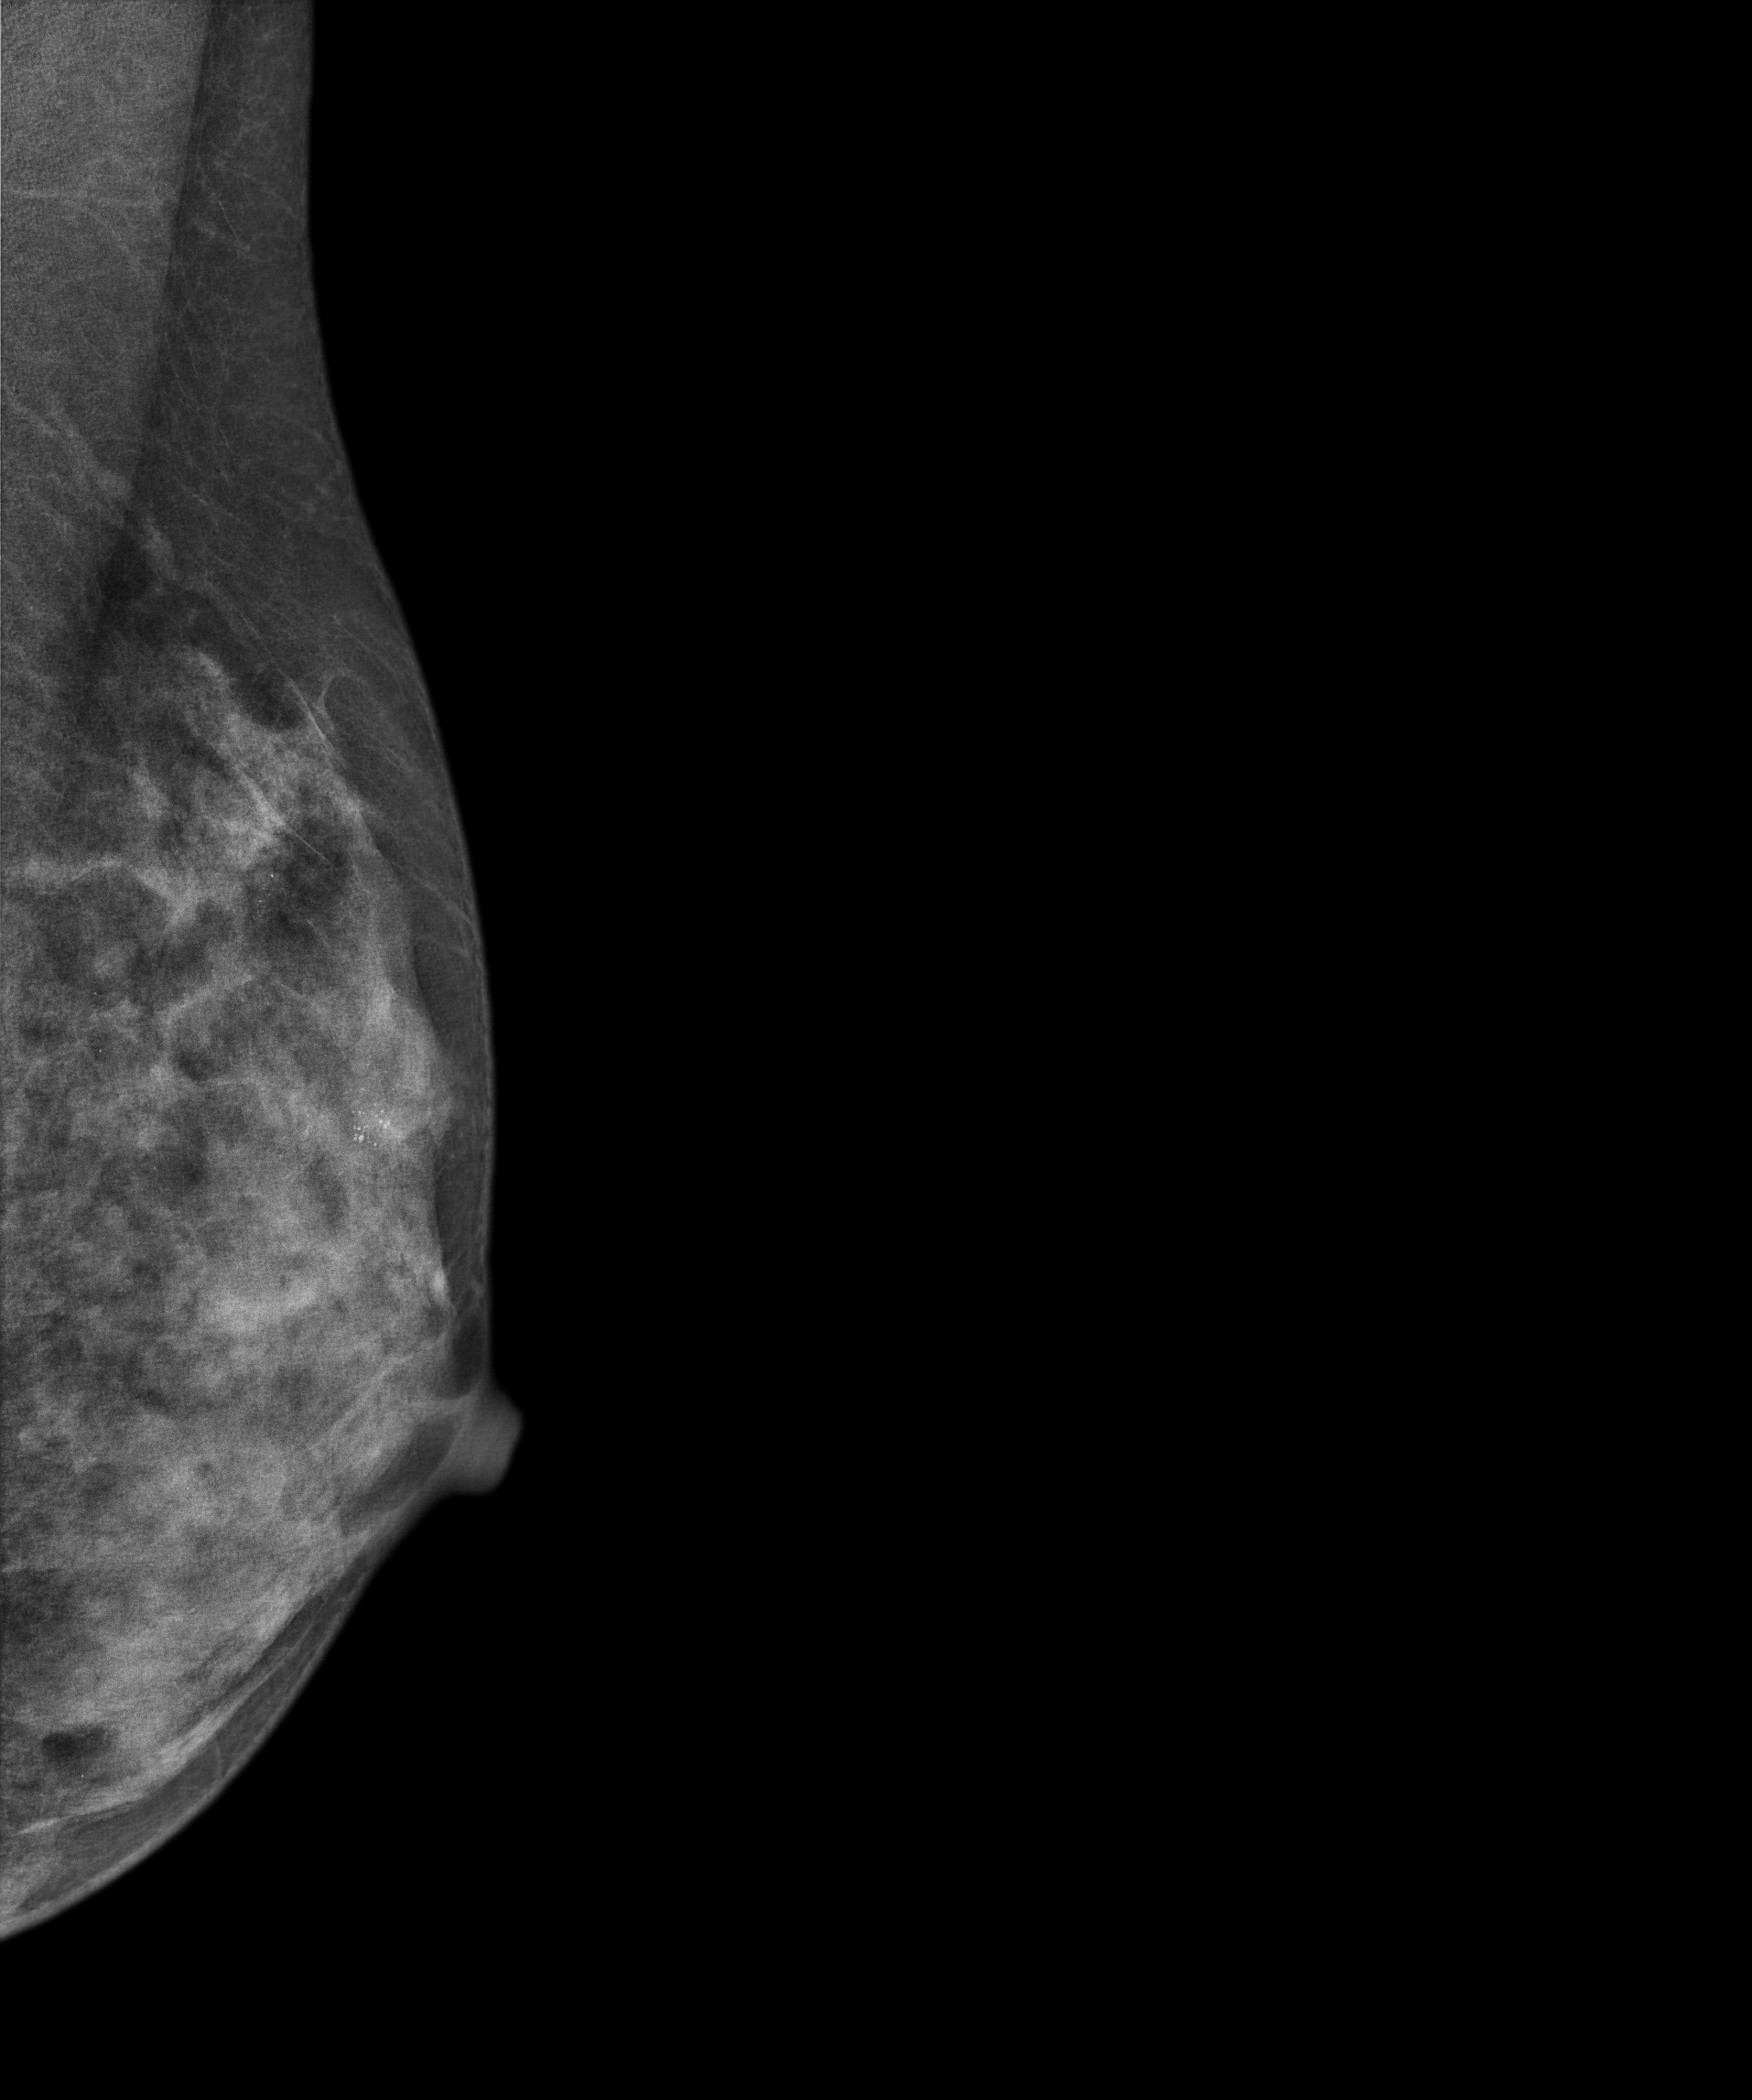
Left-breast mammogram, medio-lateral oblique. 28-year-old patient.
This breast has calcifications, biopsy-confirmed benign.